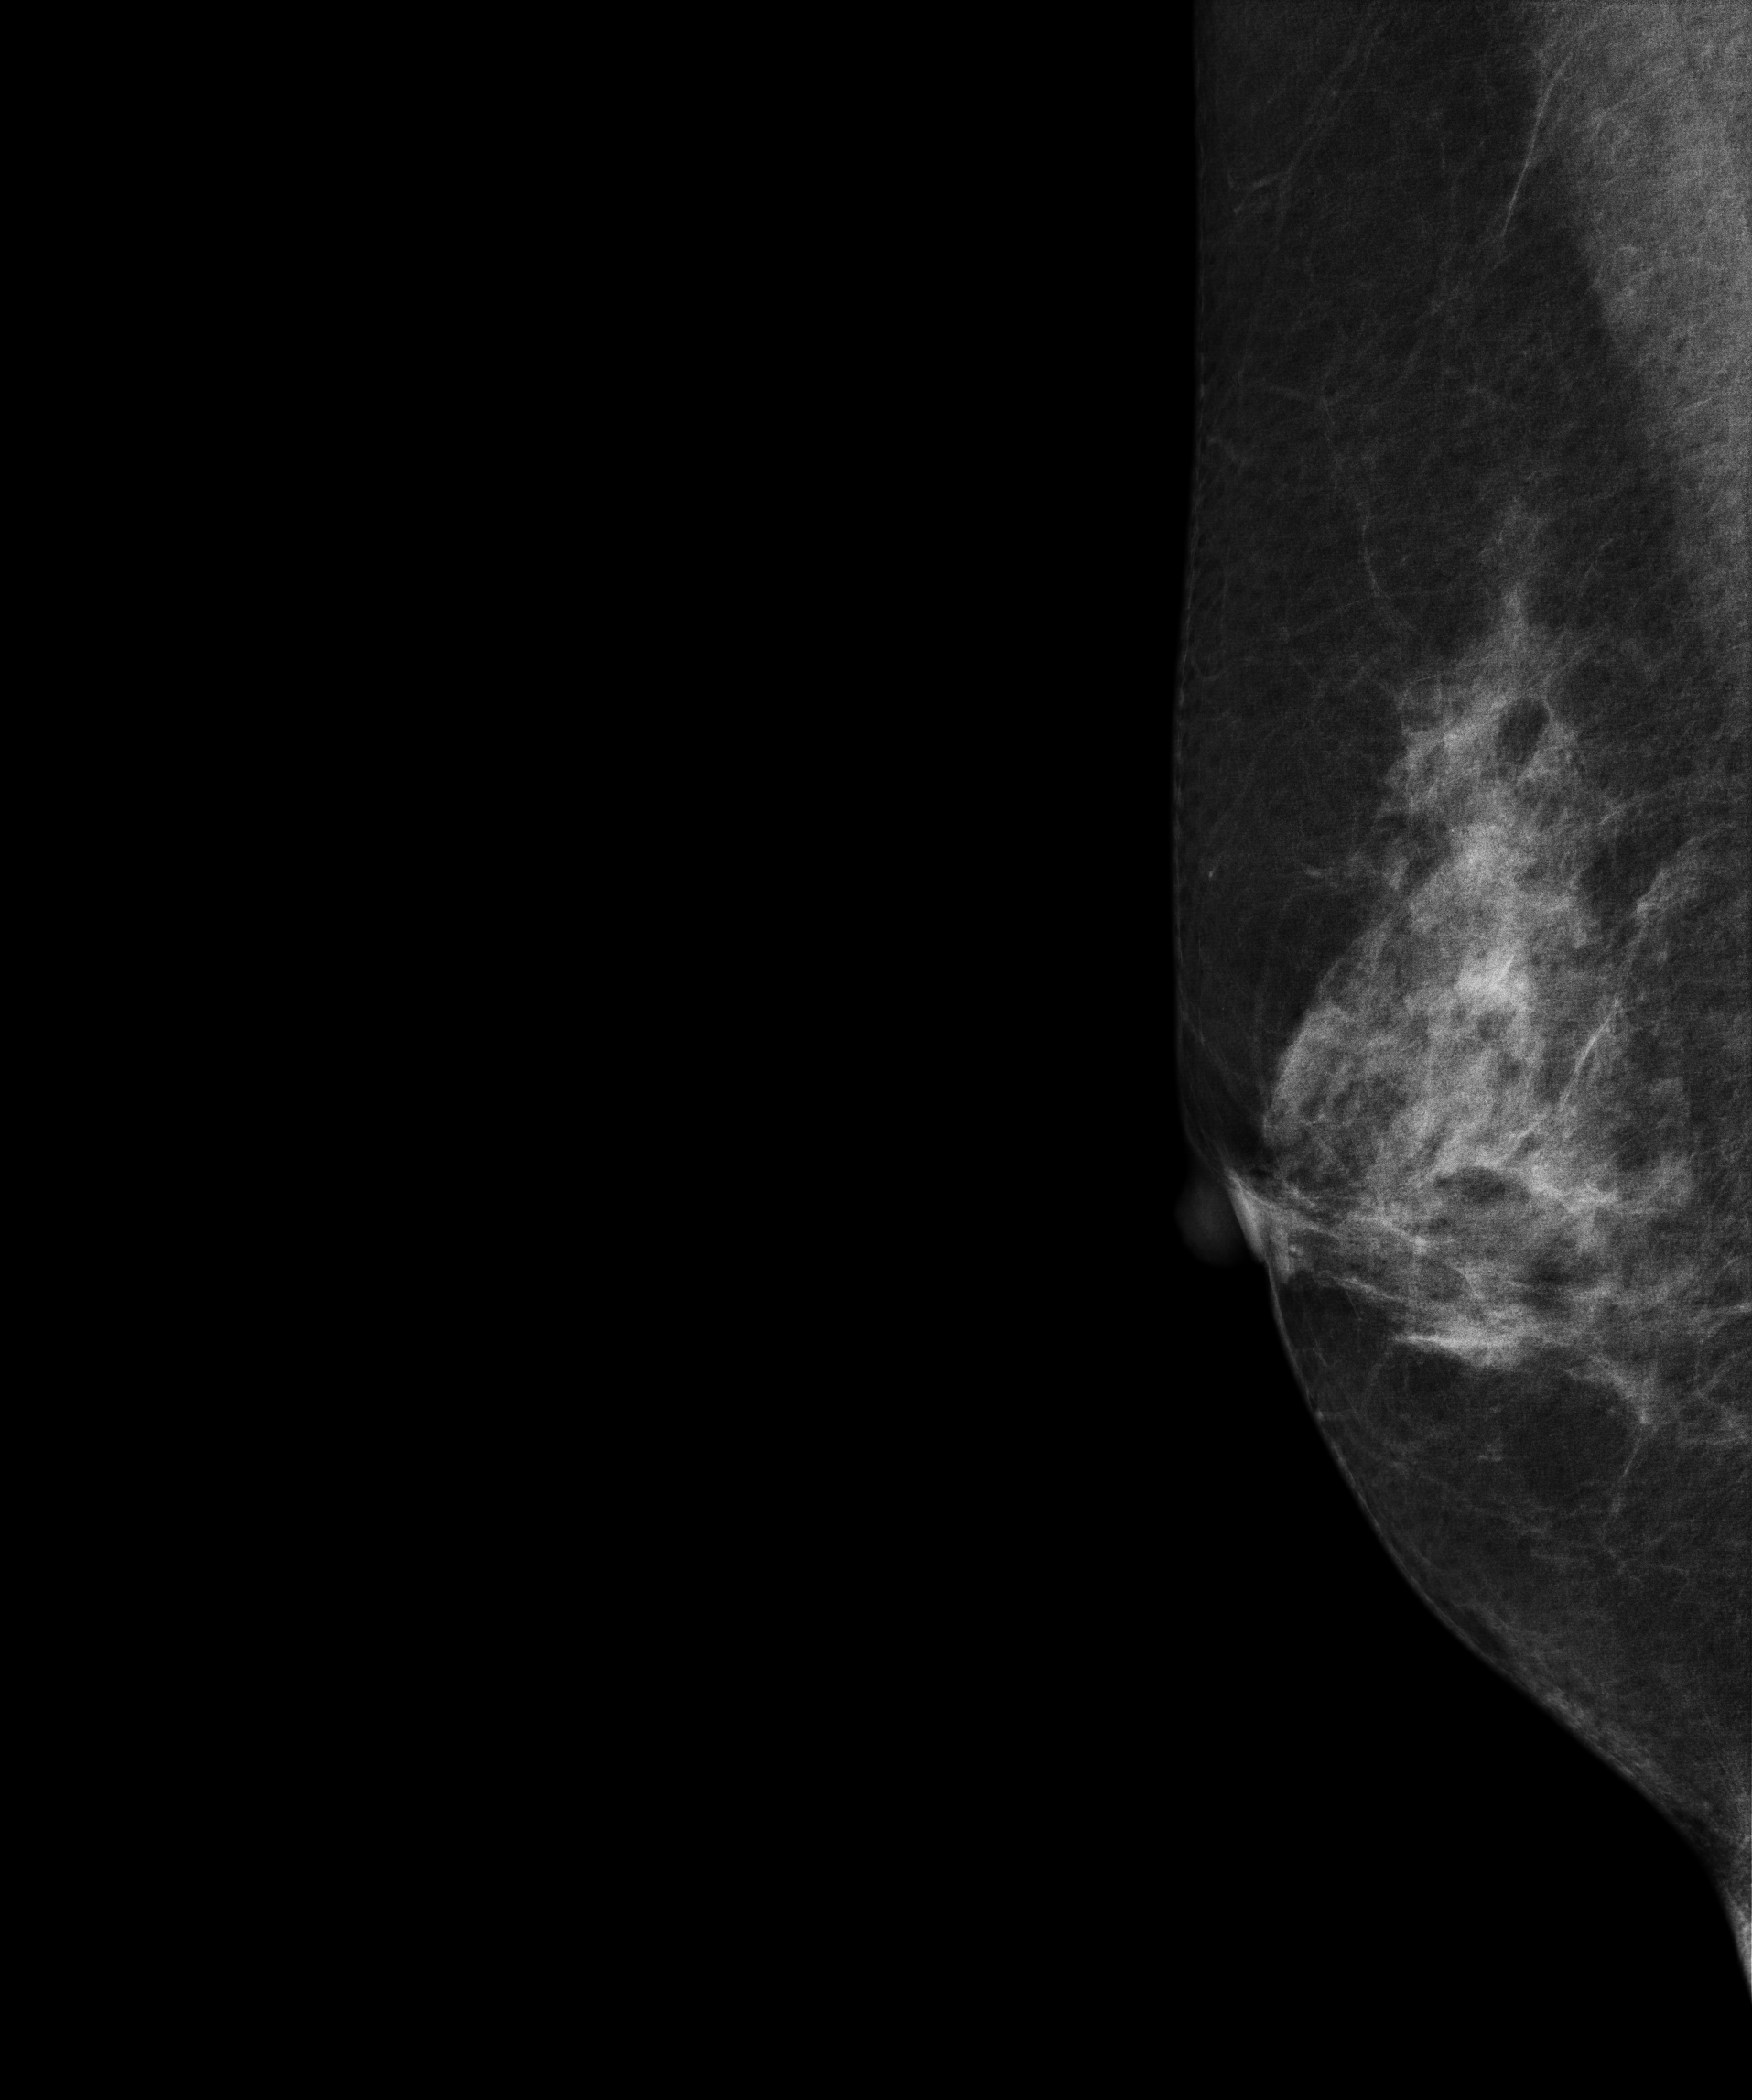
Mammogram — right medio-lateral oblique. 59-year-old patient.
Contralateral breast — no documented abnormality on this side.